Digital mammography. Left breast, MLO projection. Patient age 39.
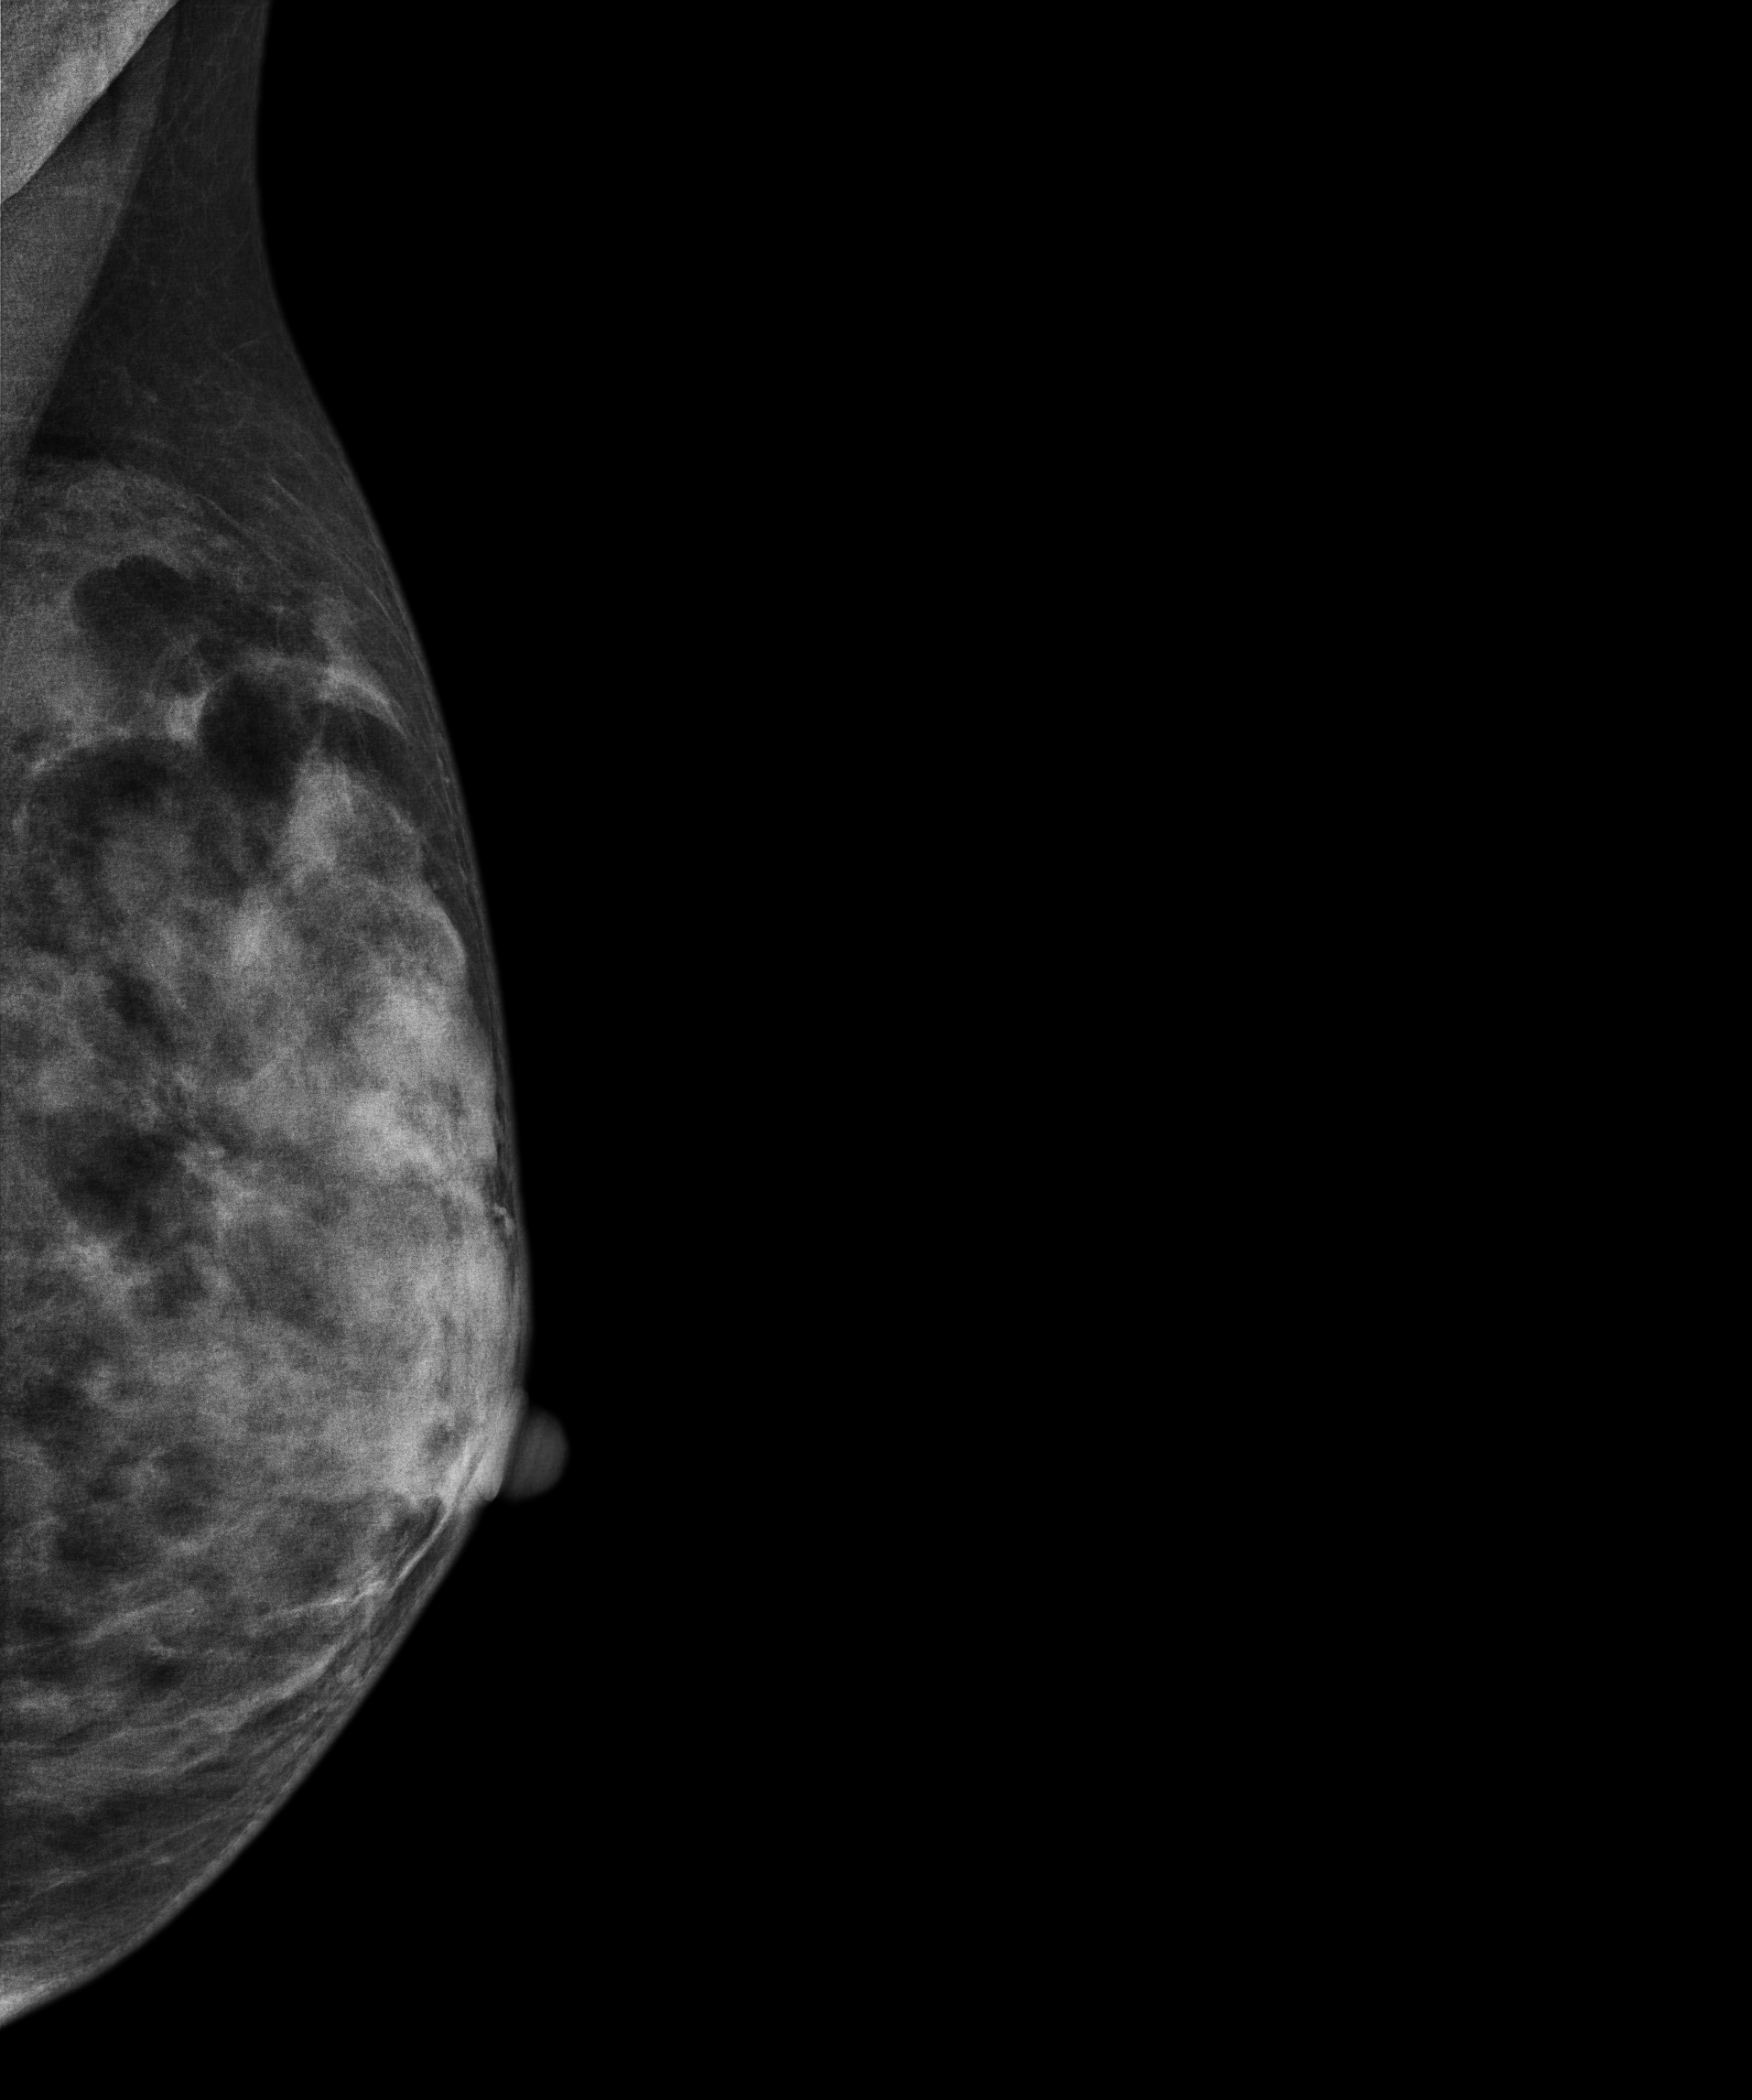
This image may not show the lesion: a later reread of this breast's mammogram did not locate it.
This breast has a mass, biopsy-confirmed benign.